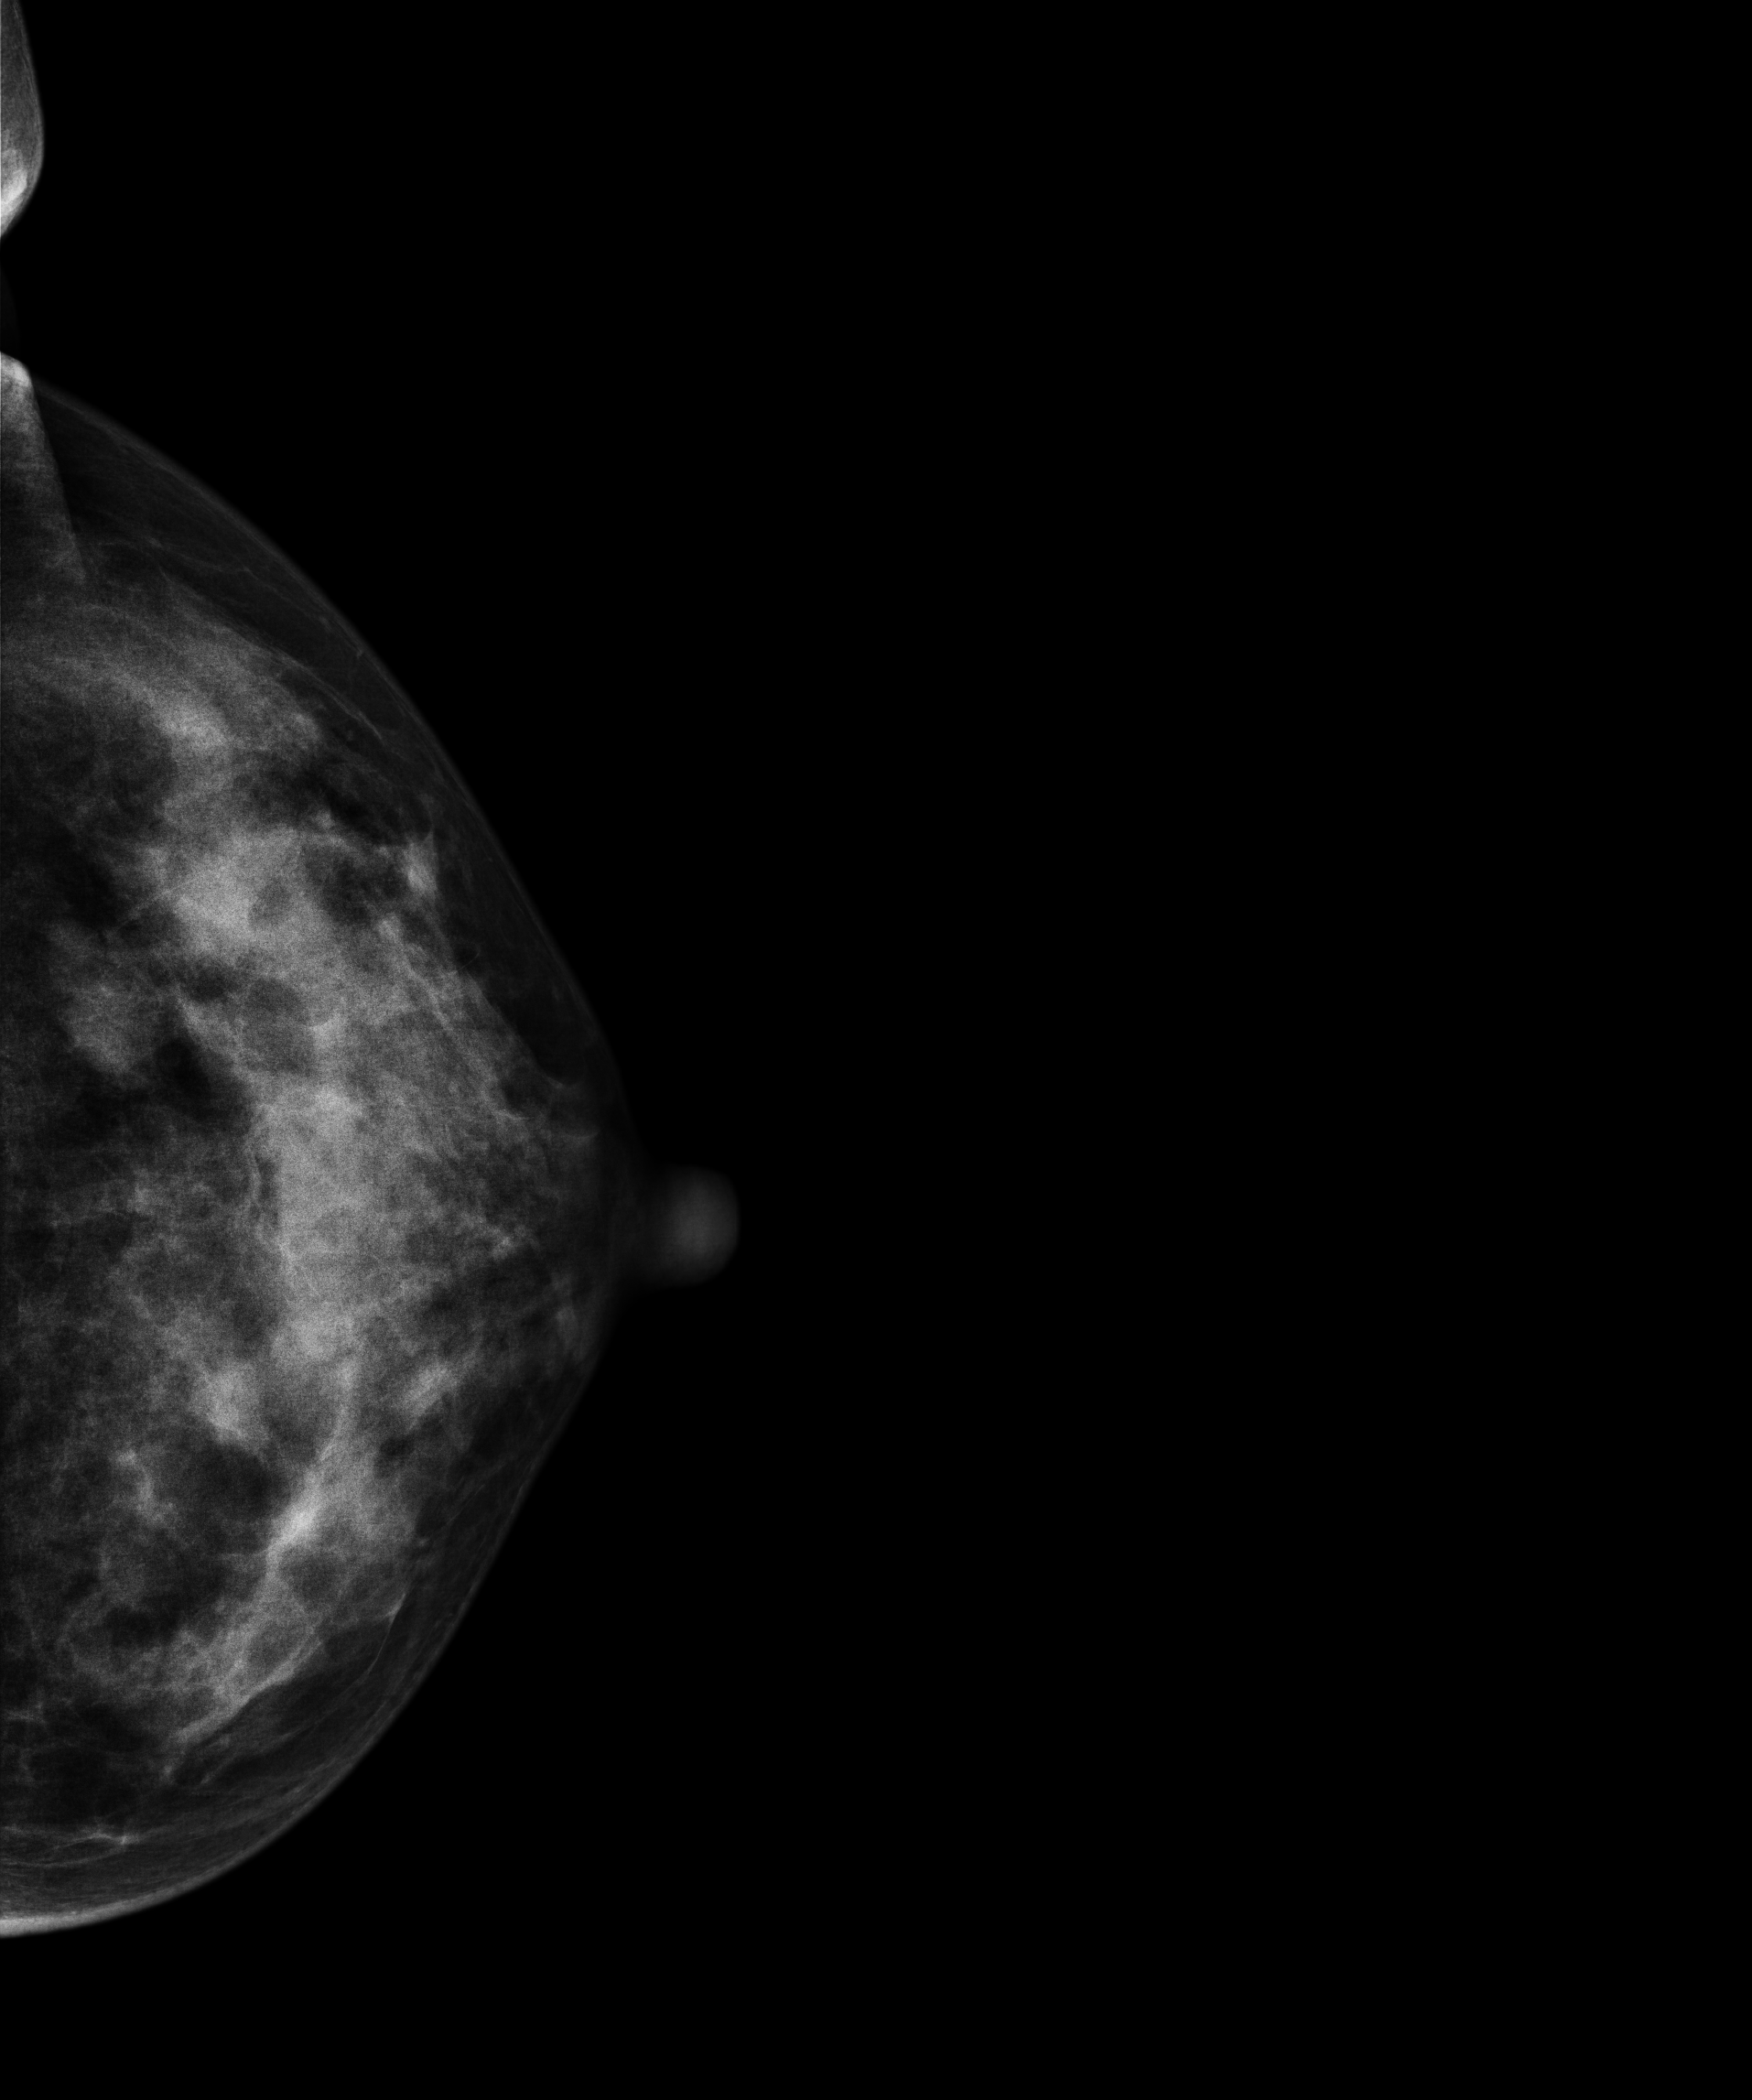
Mammogram, left breast, CC view. Patient age 36.
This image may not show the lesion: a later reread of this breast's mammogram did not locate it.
This breast has a mass, biopsy-proven malignant.